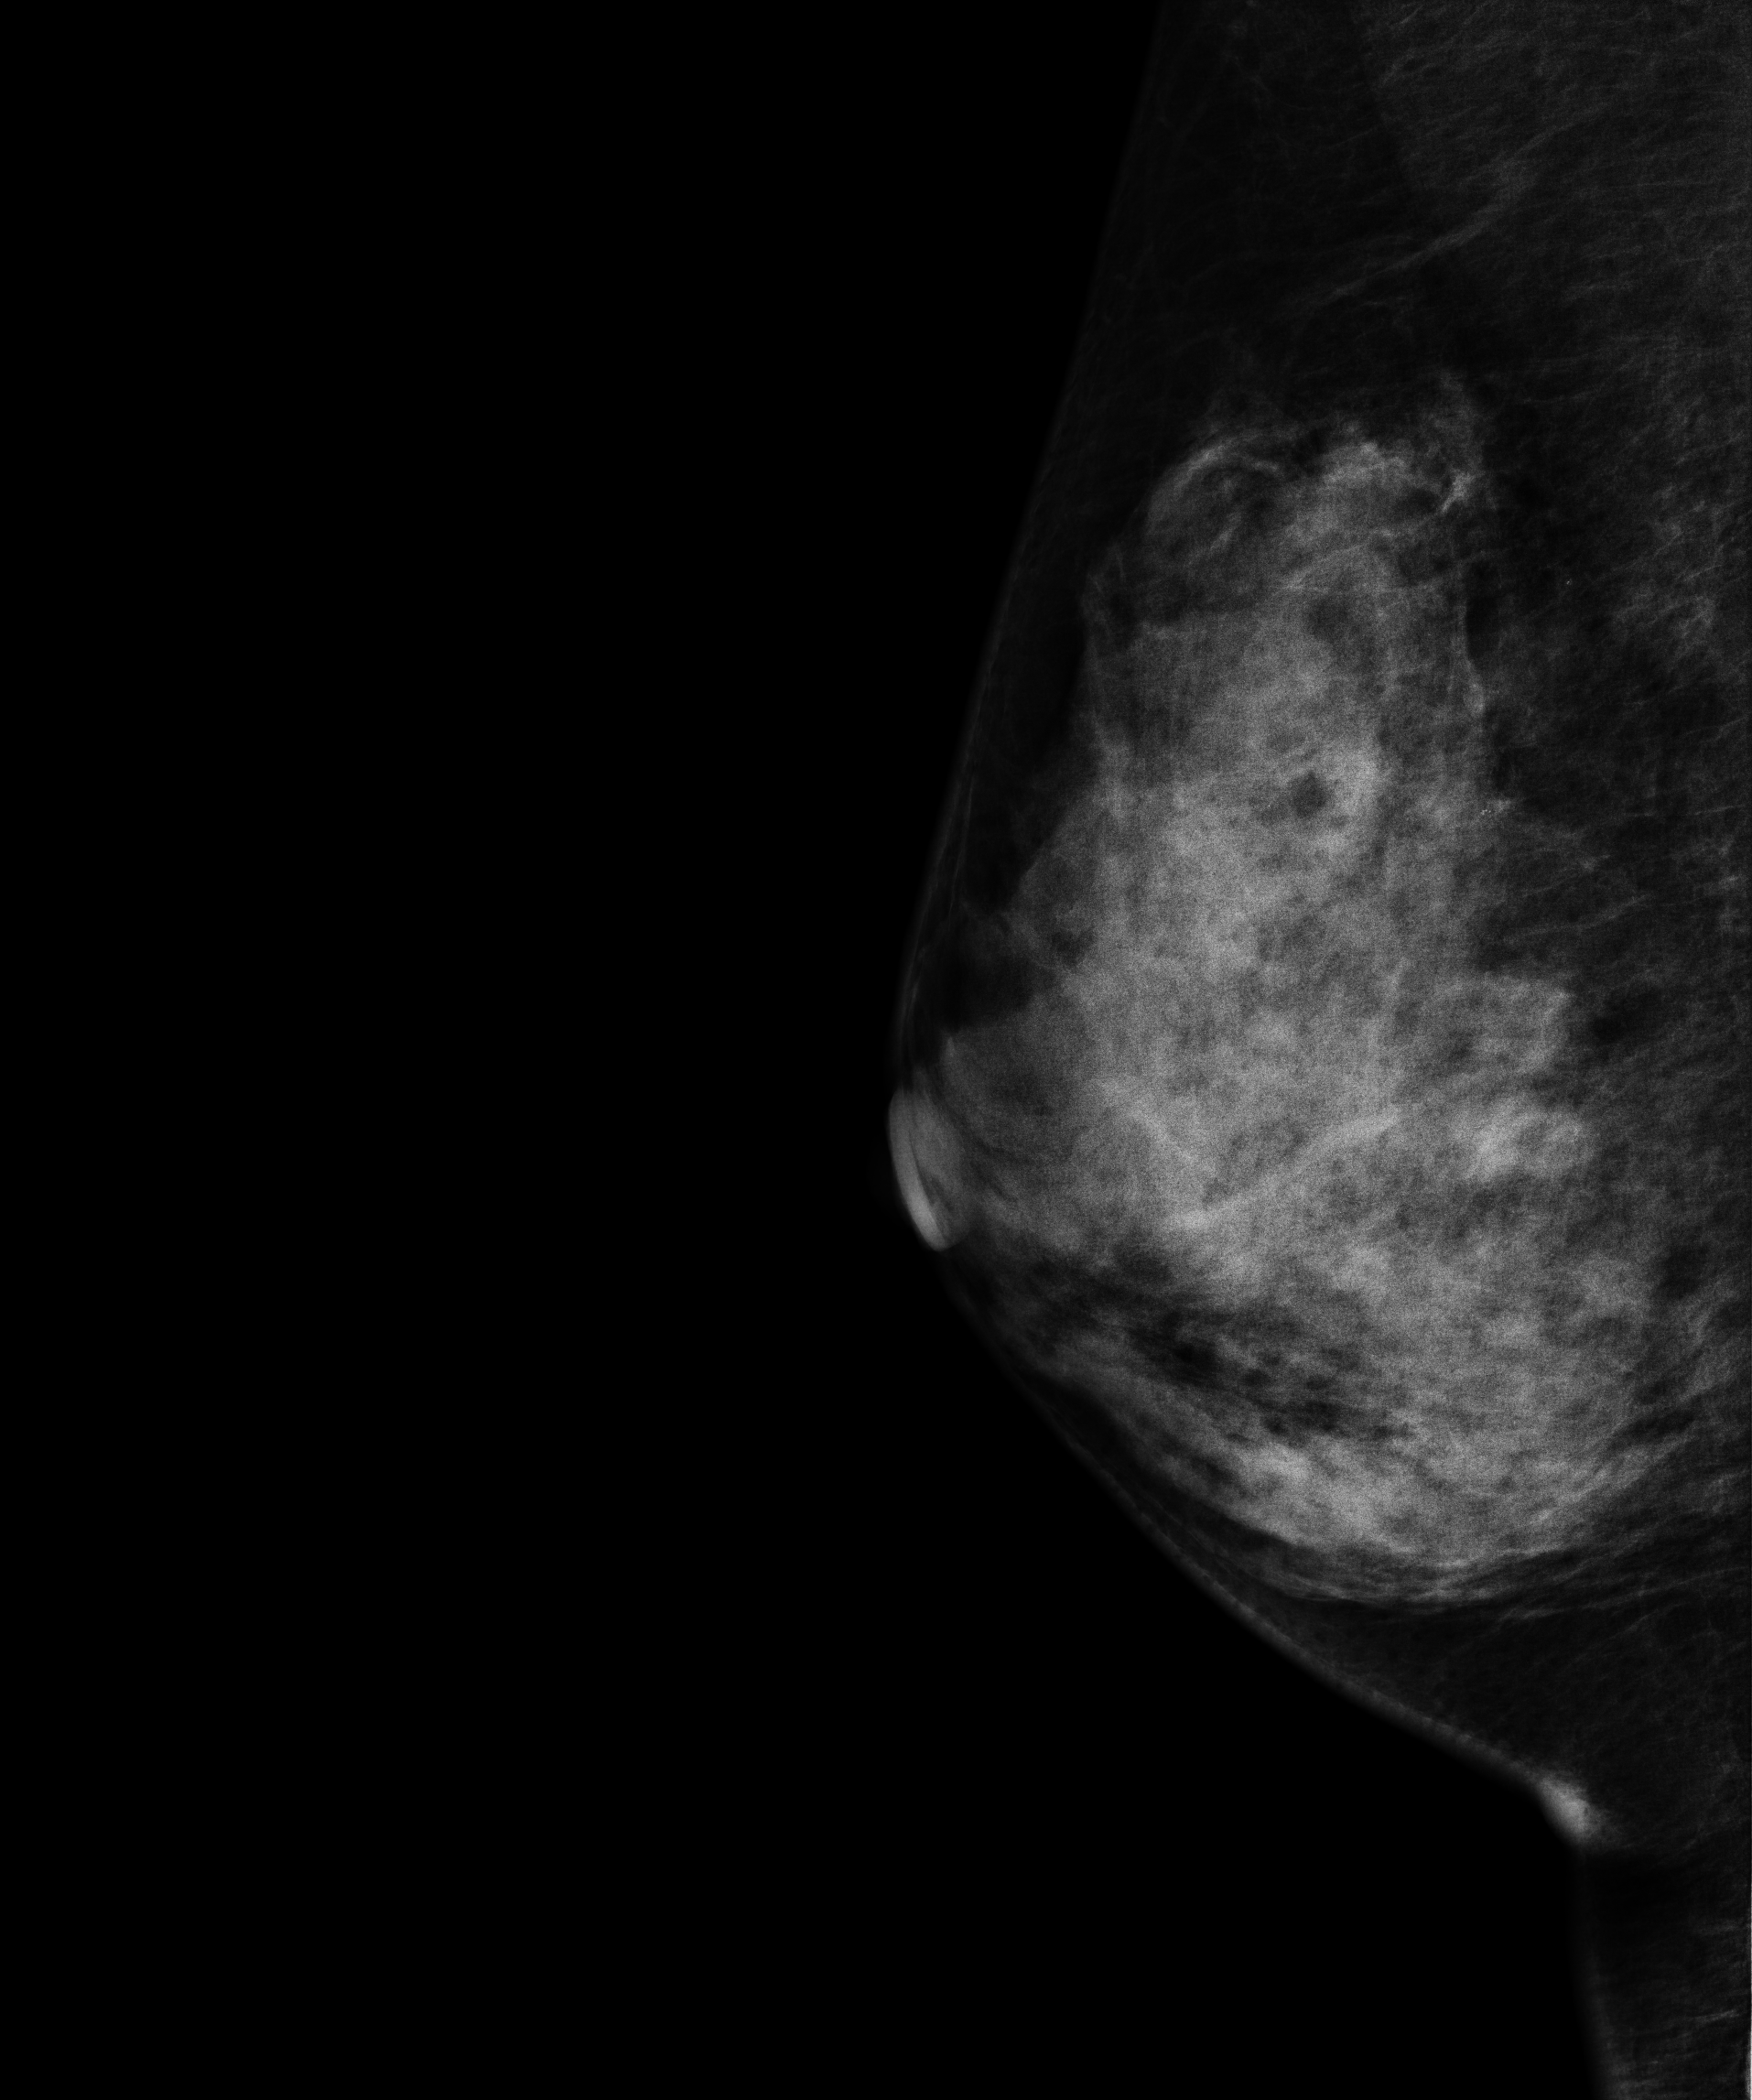
Mammogram — right MLO. 41-year-old patient.
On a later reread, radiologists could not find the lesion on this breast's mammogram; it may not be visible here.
This breast has a mass, histologically confirmed malignant.